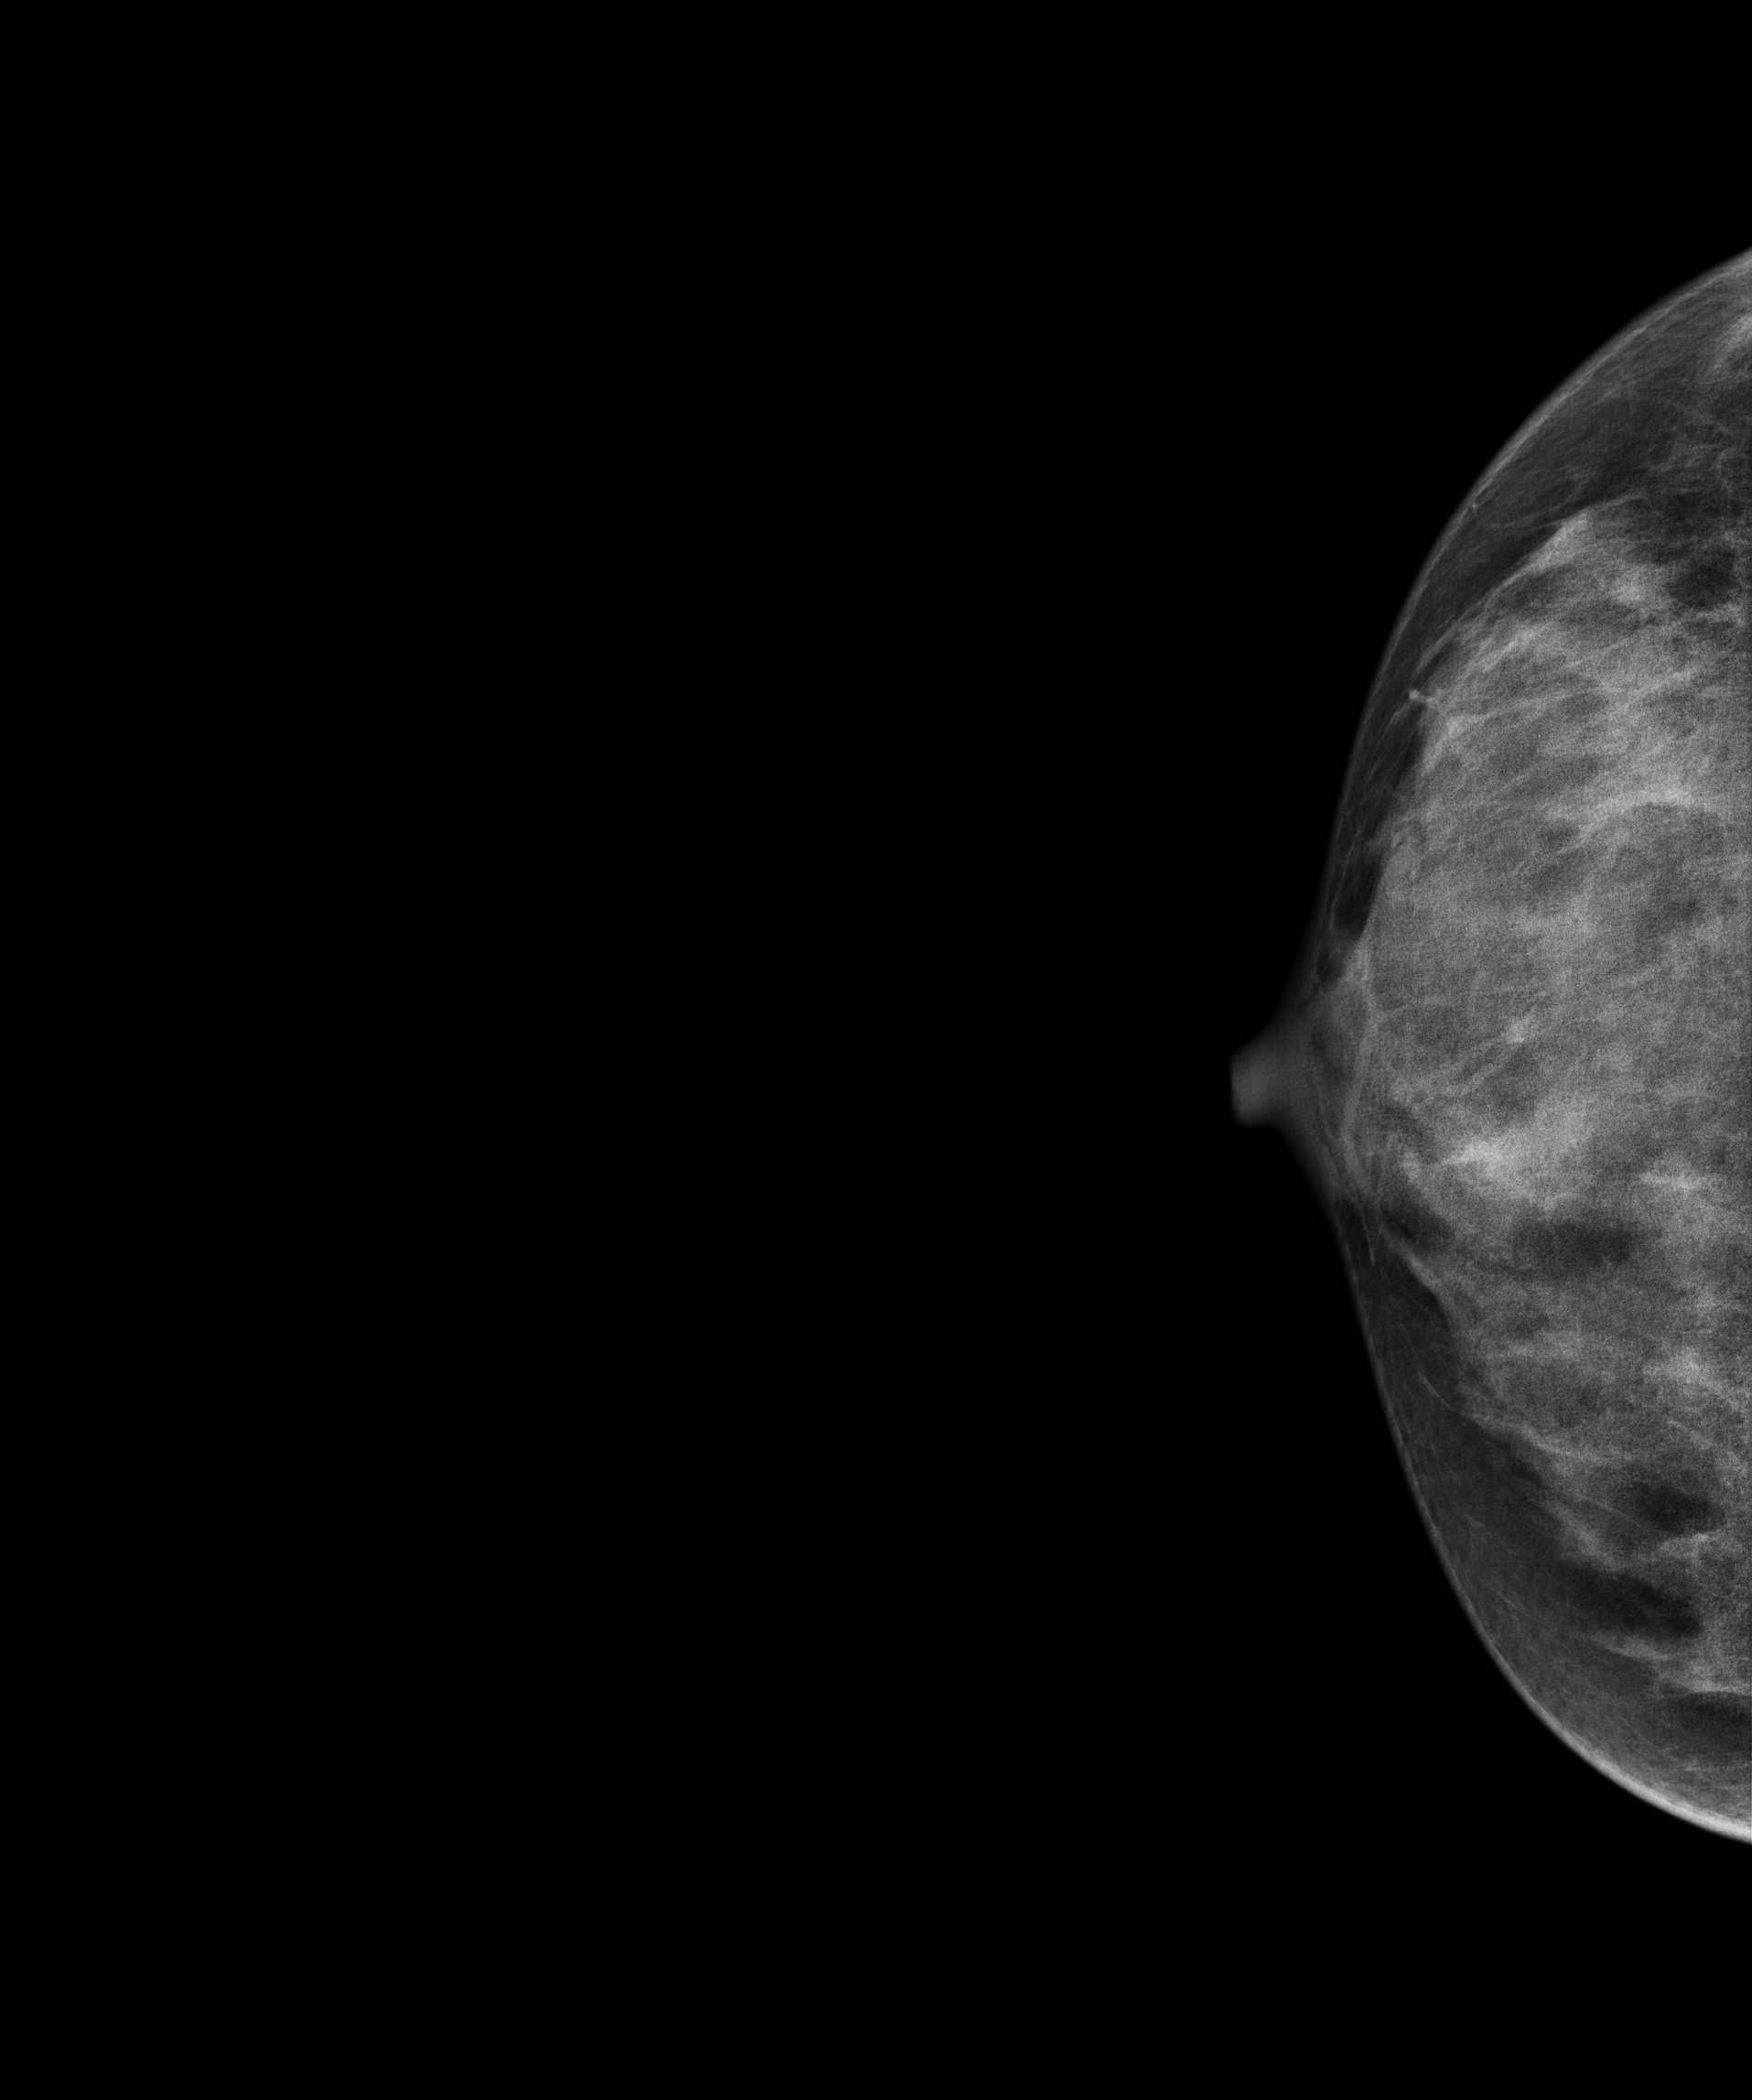
Mammogram, right breast, cranio-caudal view. 34-year-old patient.
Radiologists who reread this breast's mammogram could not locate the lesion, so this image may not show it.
This breast has a mass, pathology-confirmed benign.